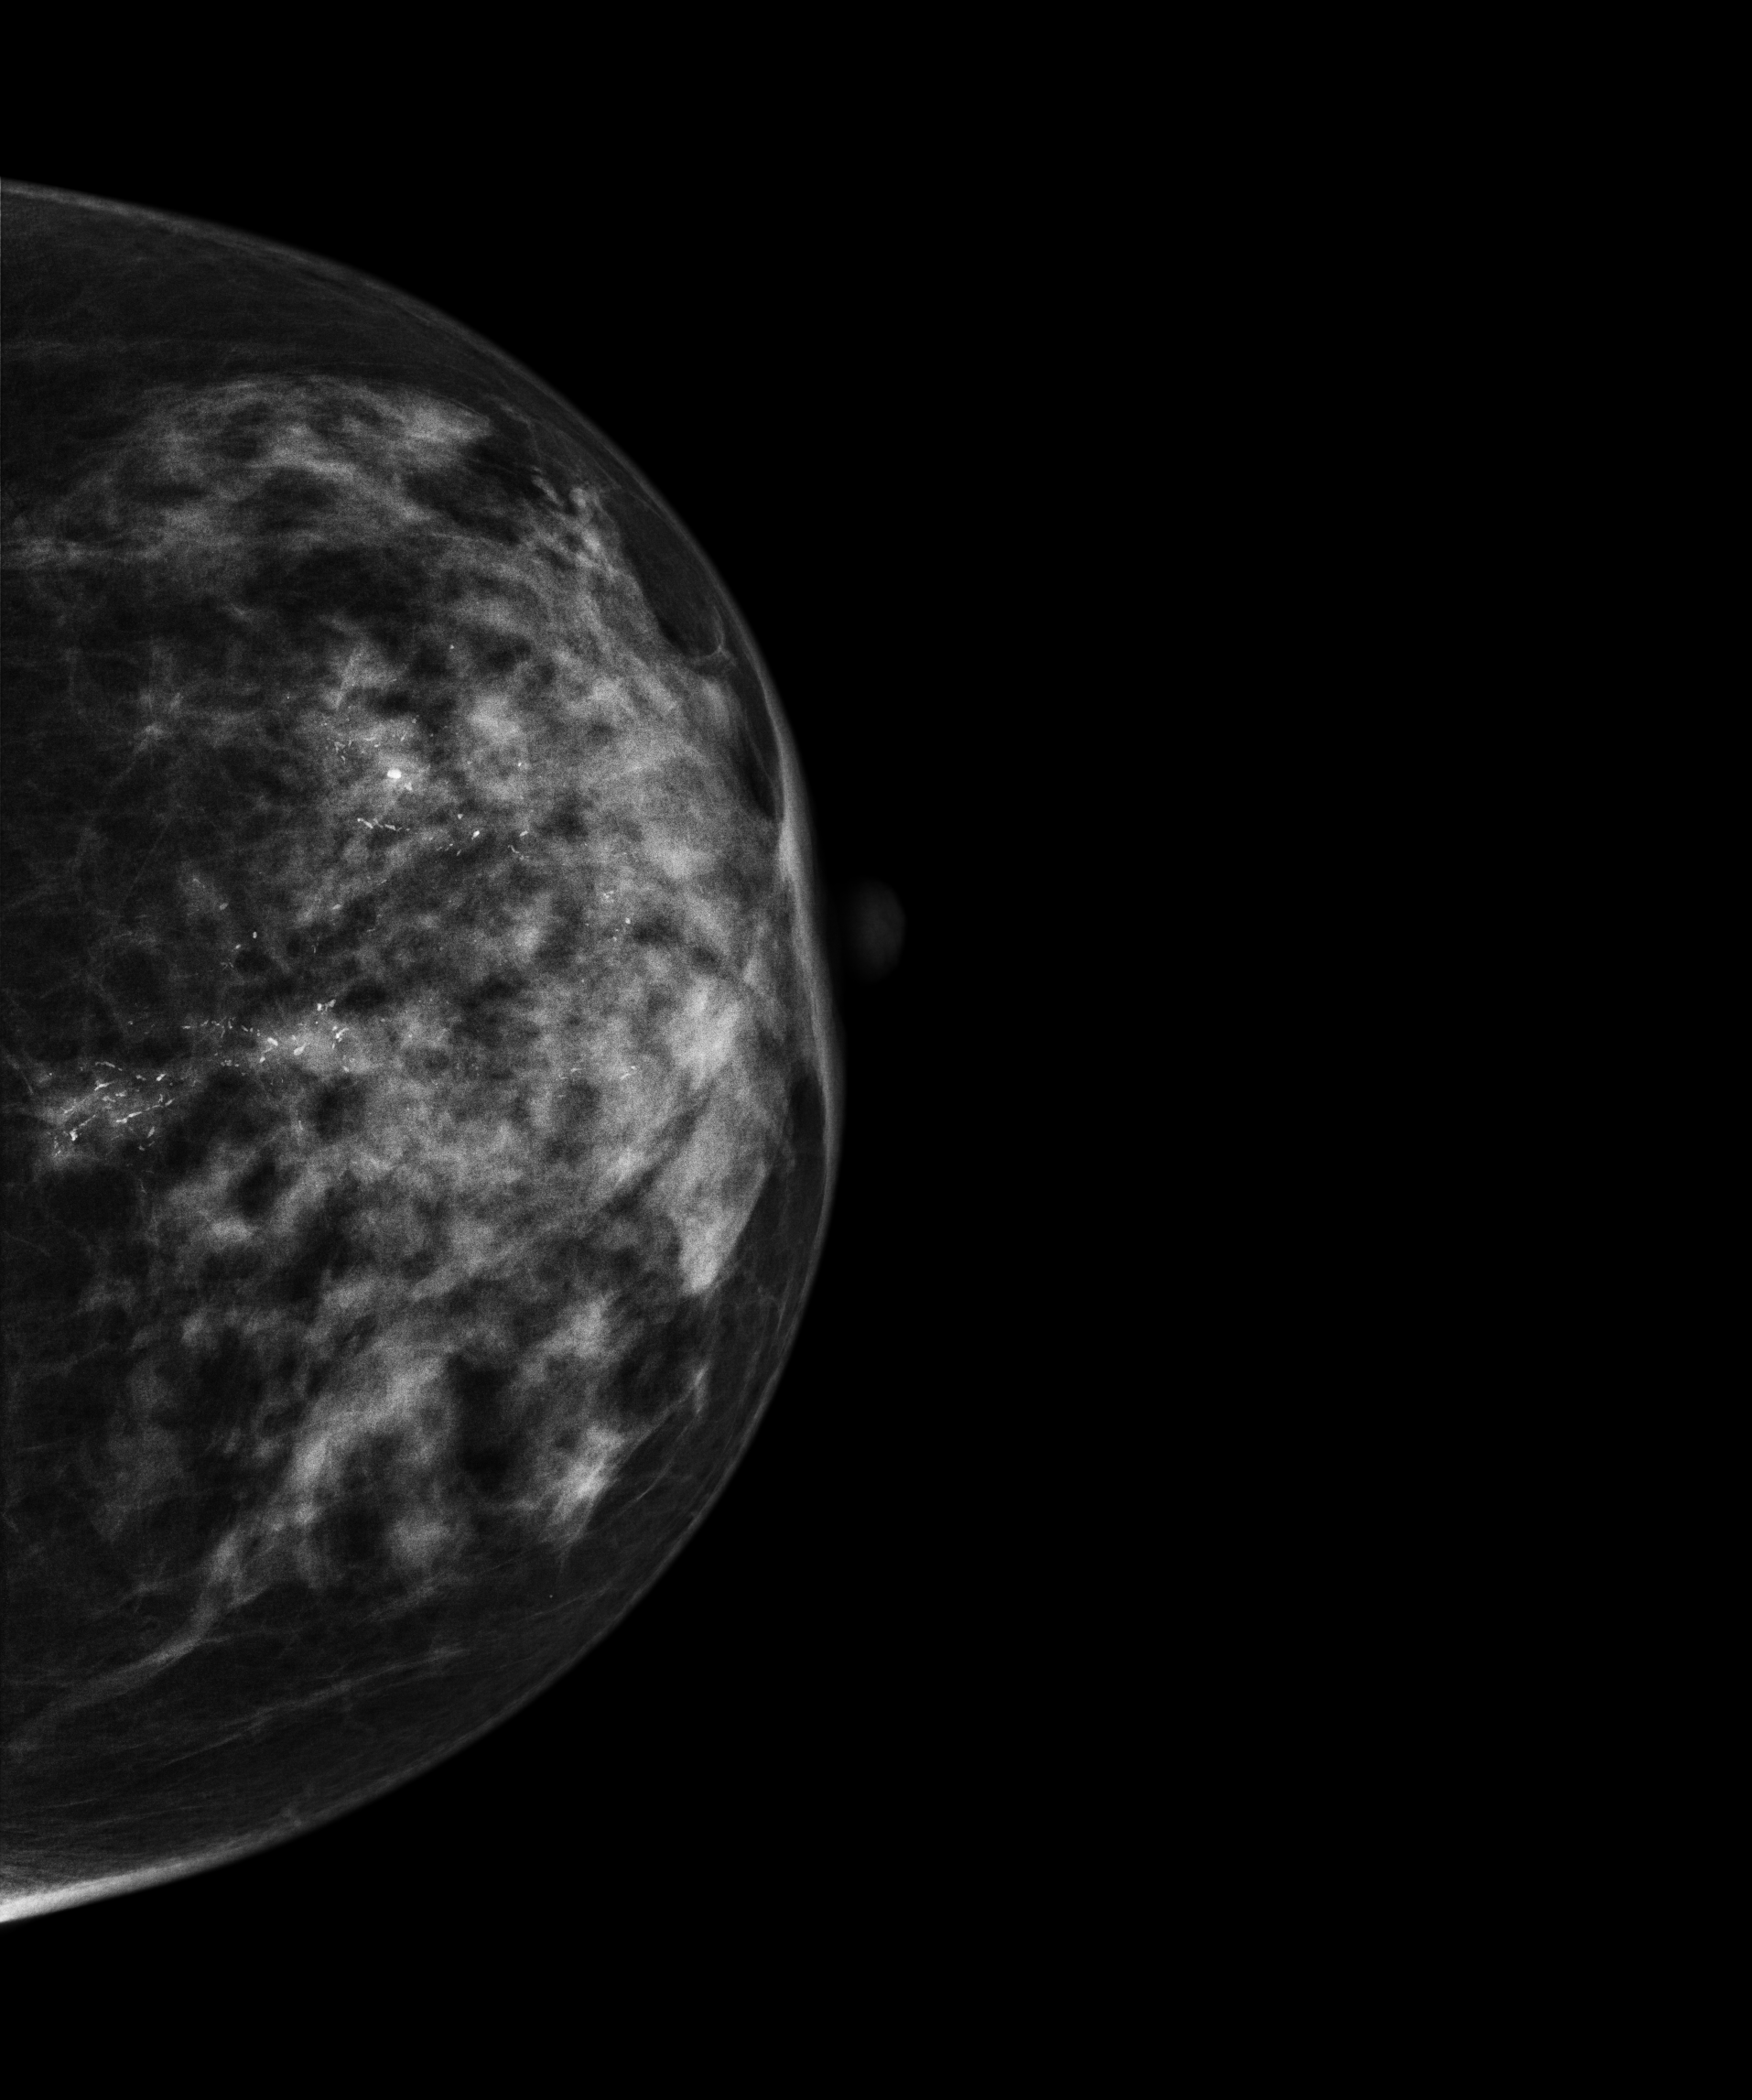
Left-breast mammogram, CC. 60-year-old patient.
This breast has calcifications, pathology-confirmed malignant. Molecular subtype: luminal A.